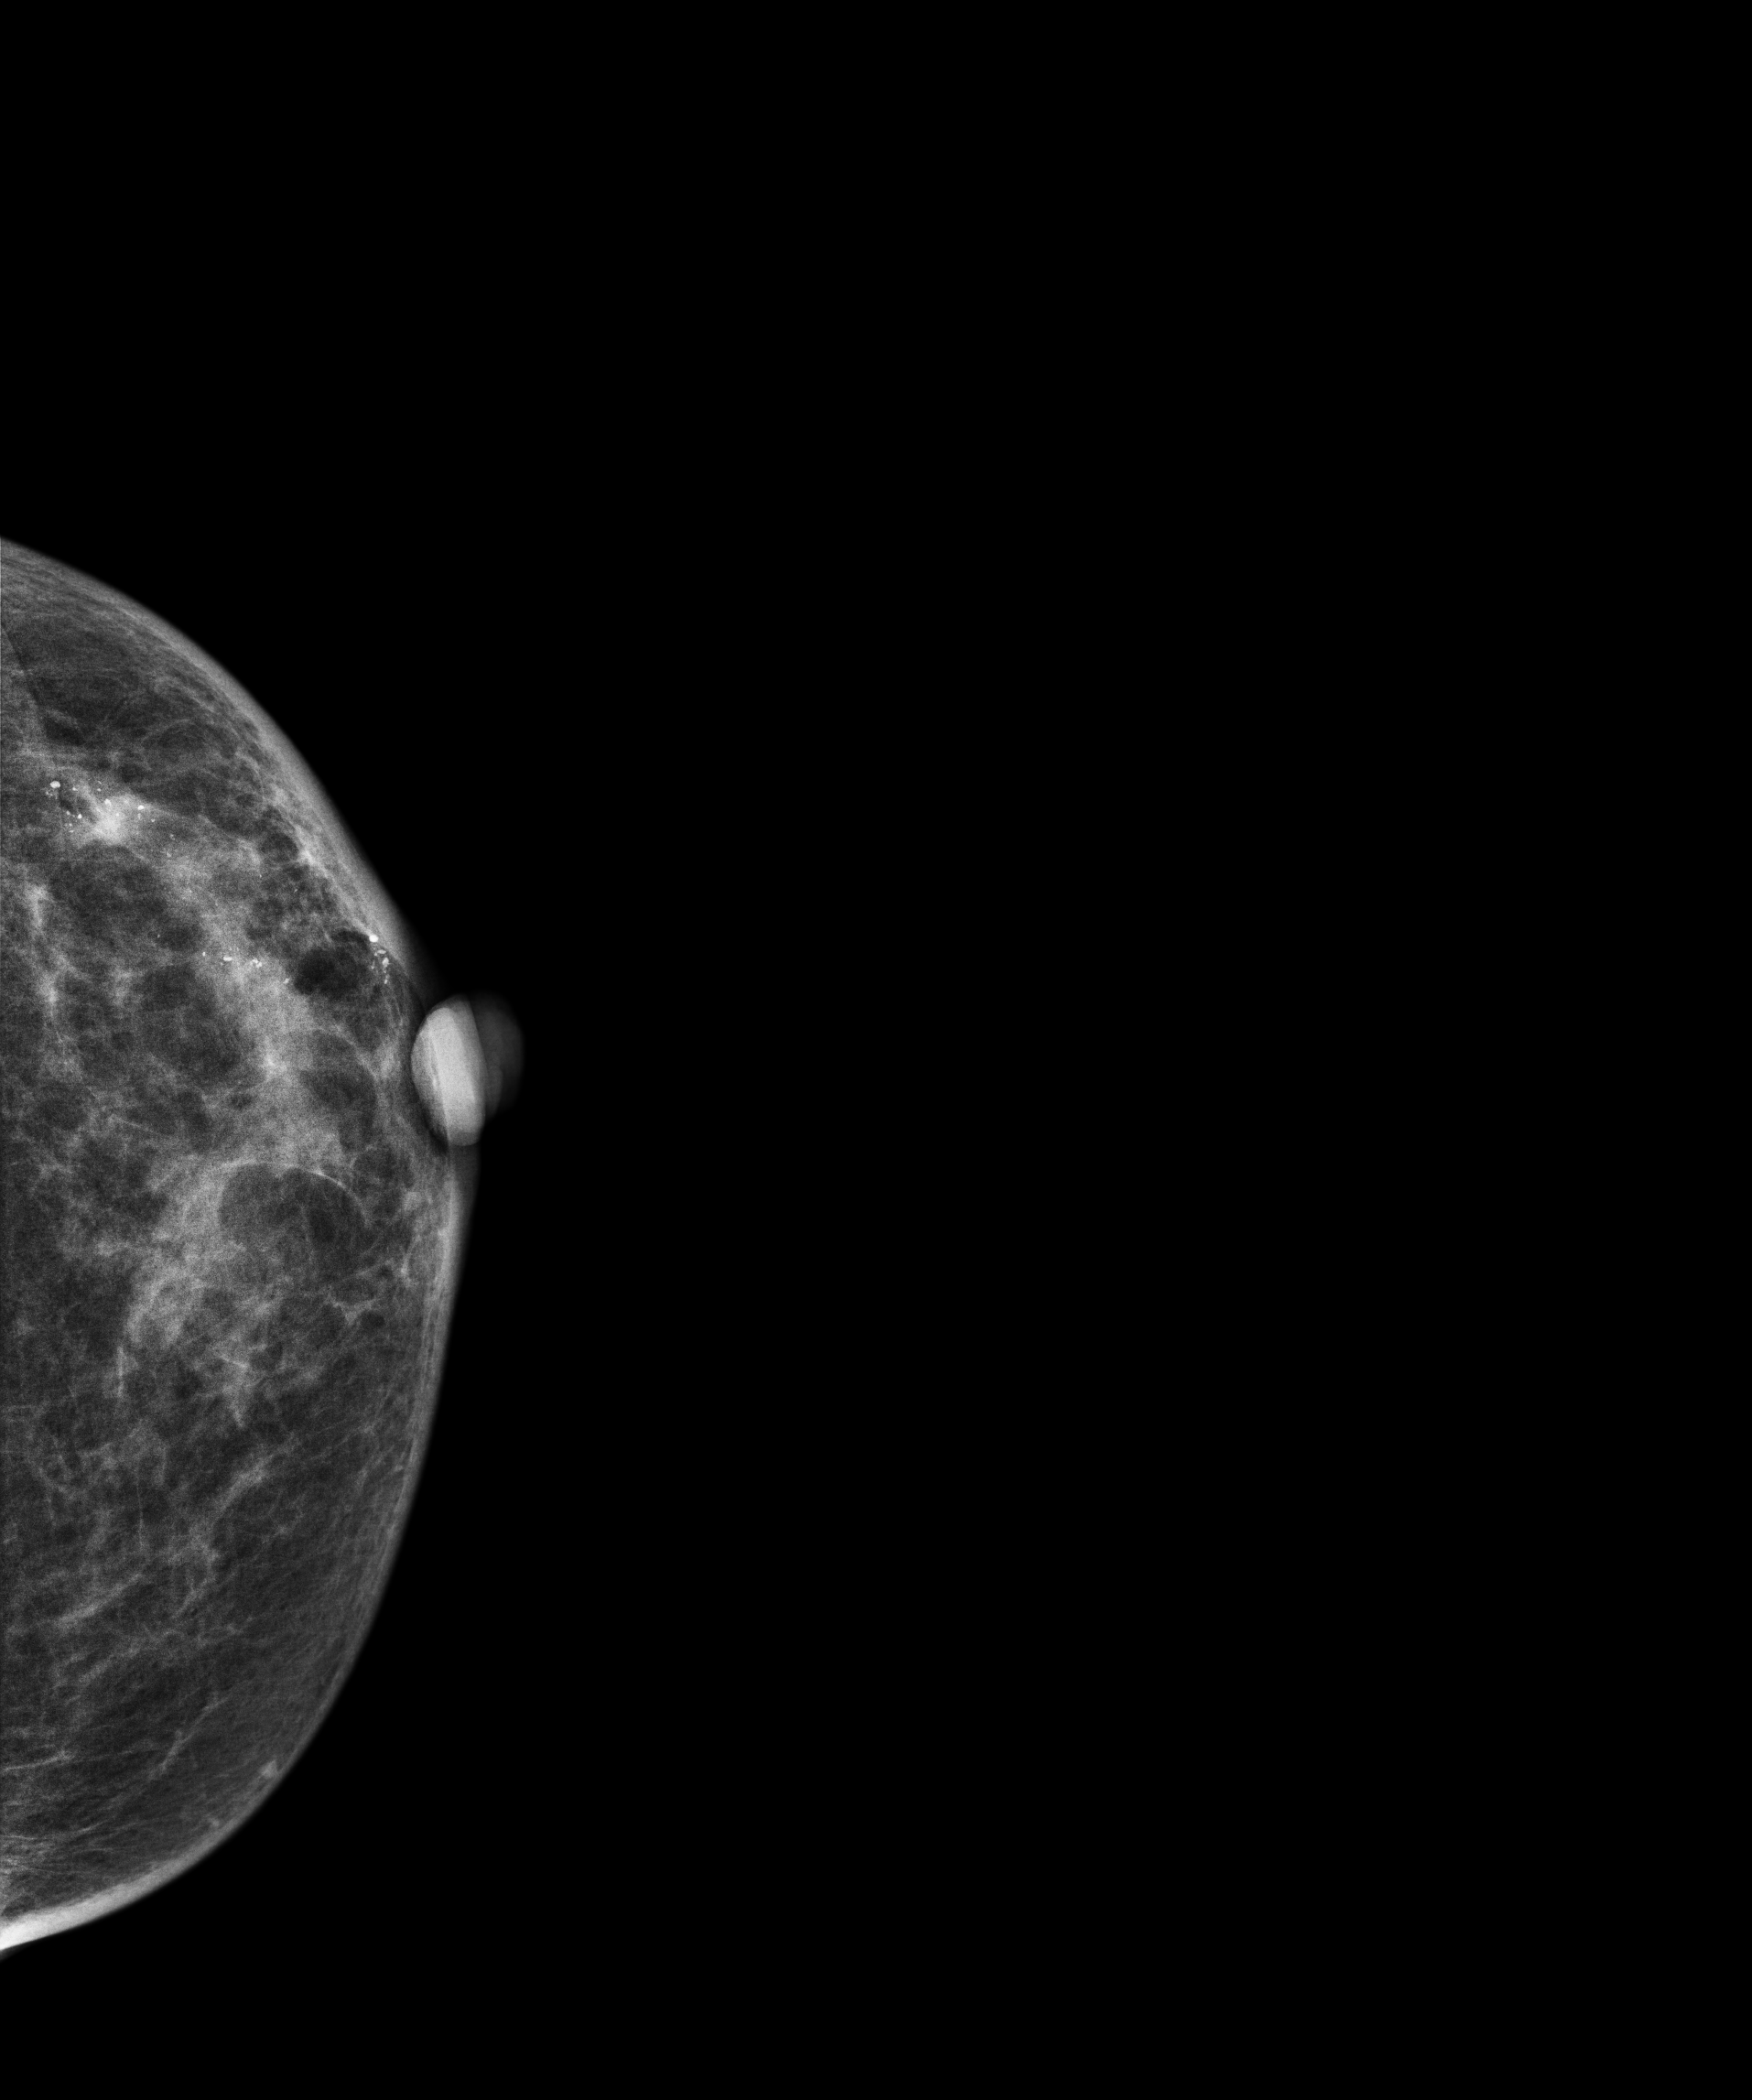
Cranio-caudal mammogram of the left breast. 66 y/o patient.
This breast has a mass and calcifications, histologically confirmed malignant. Molecular subtype: luminal B.